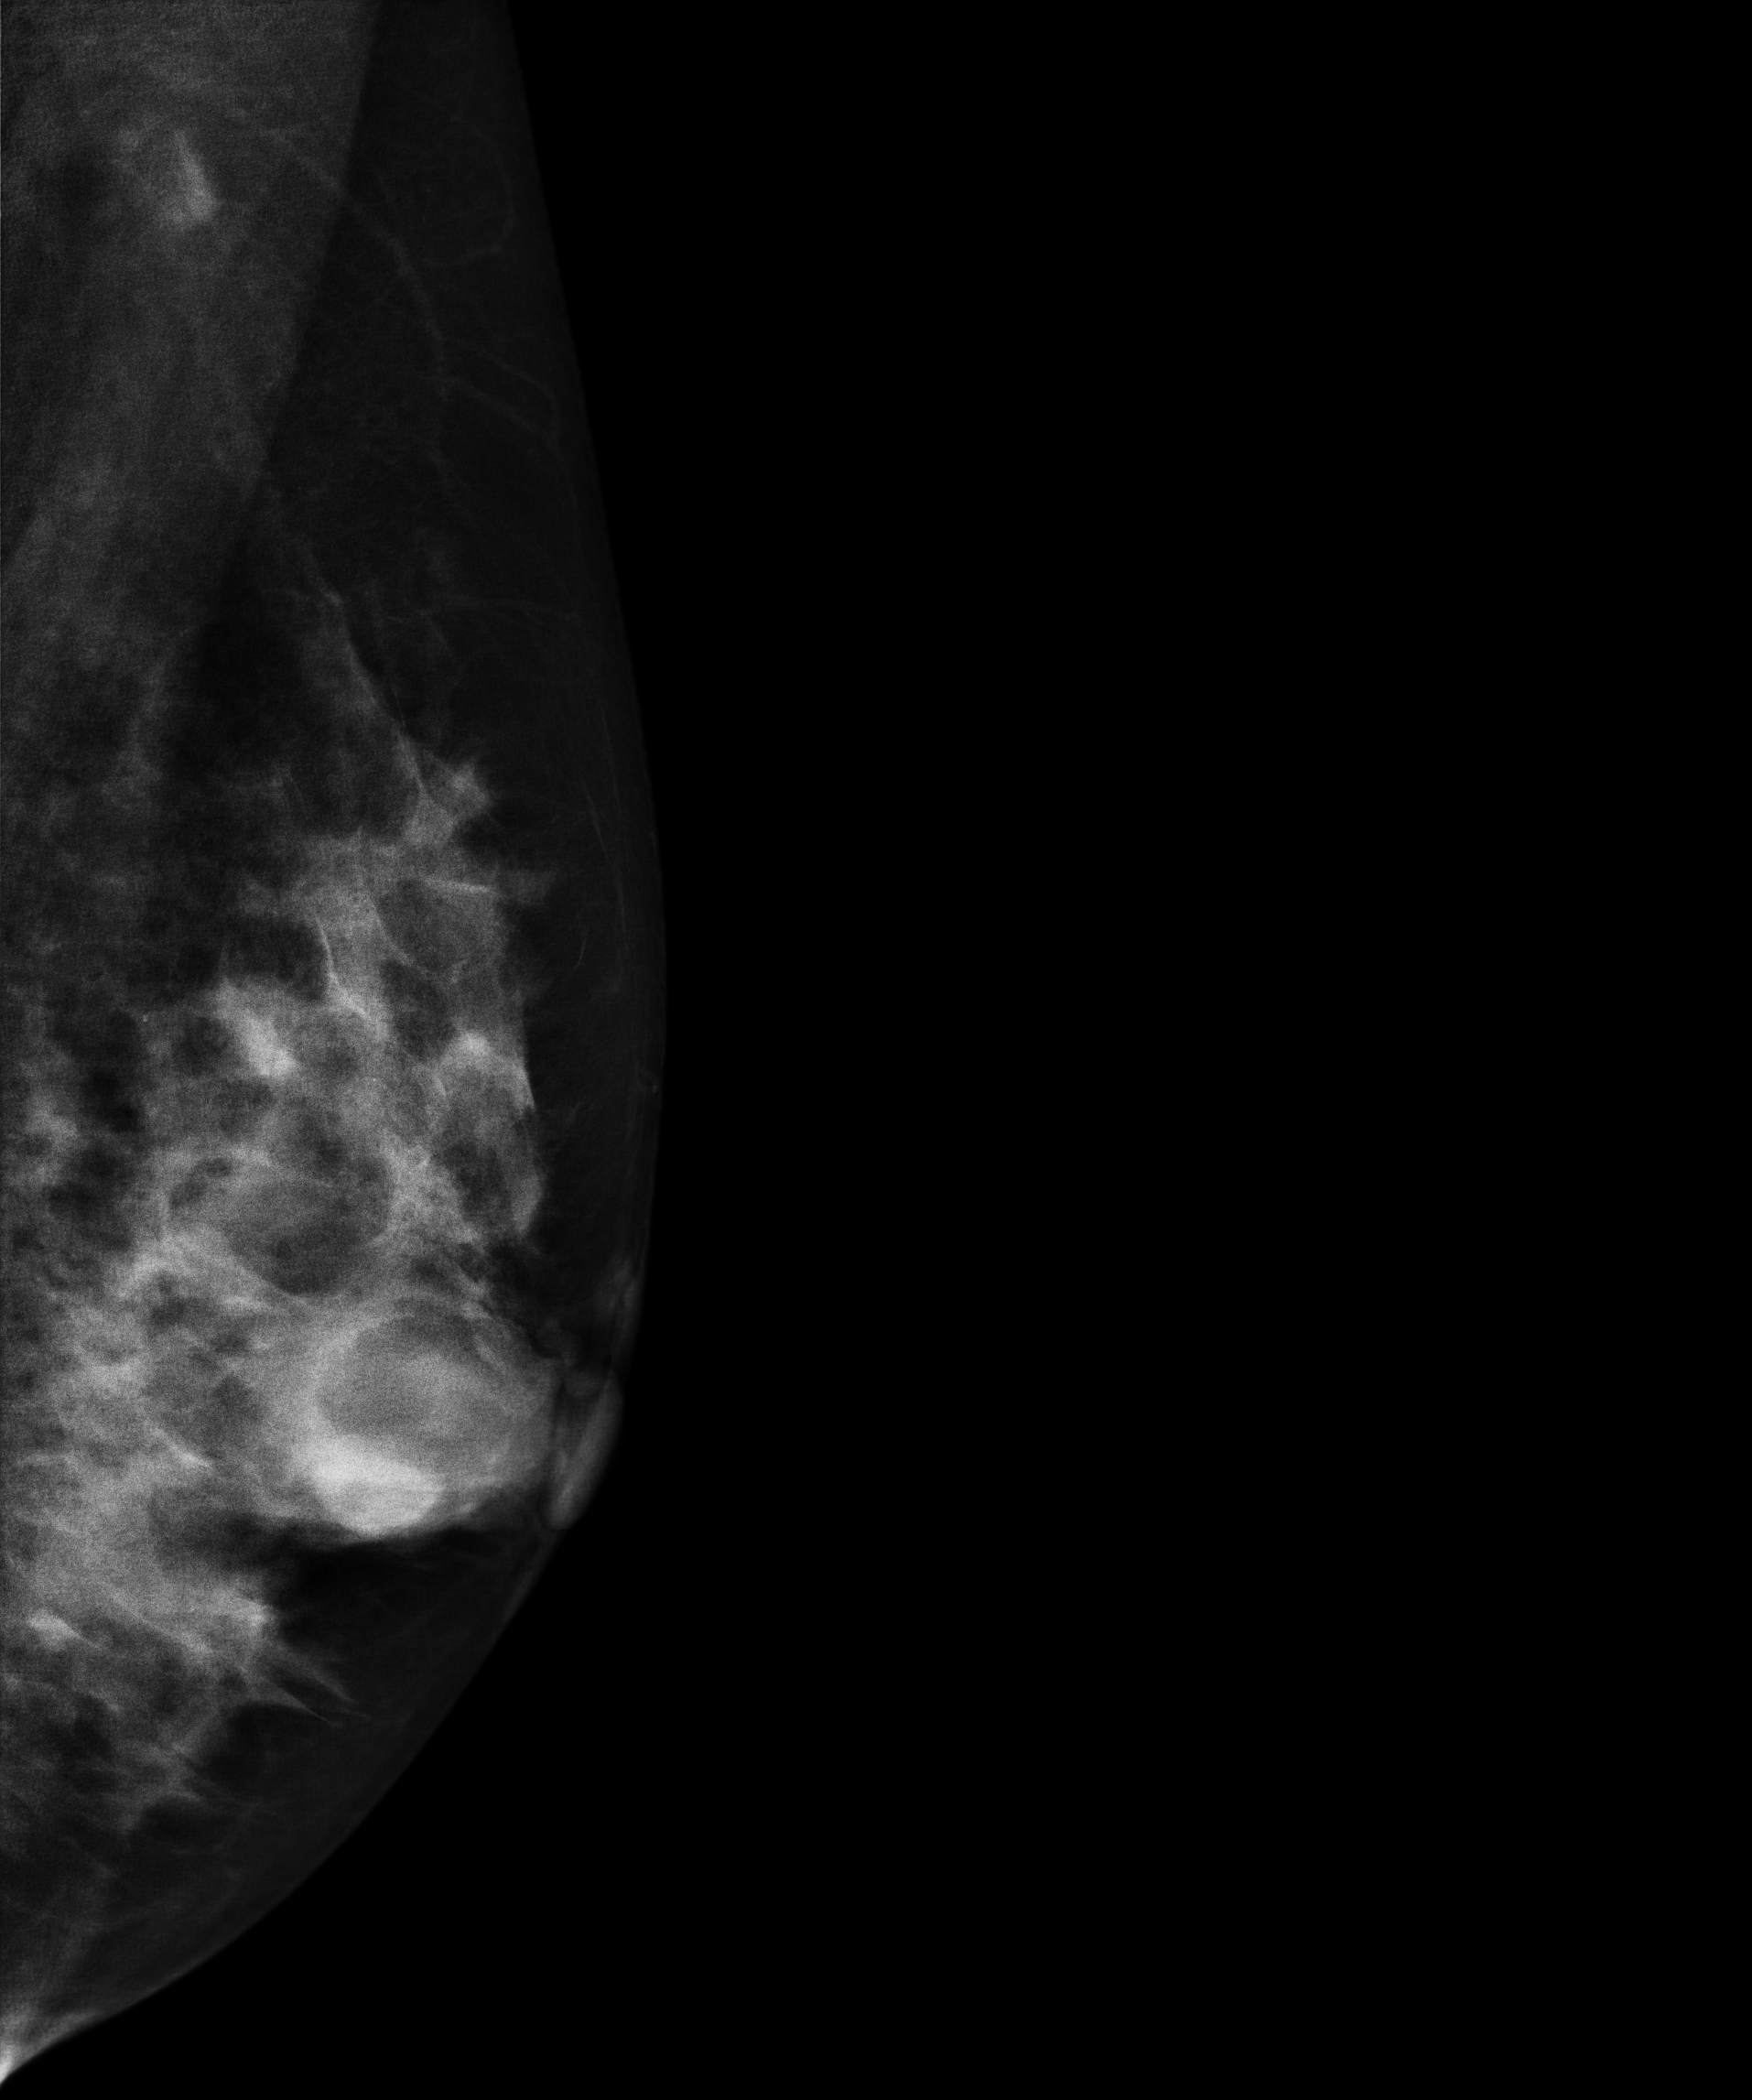
Left-breast mammogram, medio-lateral oblique. Patient age 35.
This breast has a mass, pathology-confirmed benign.